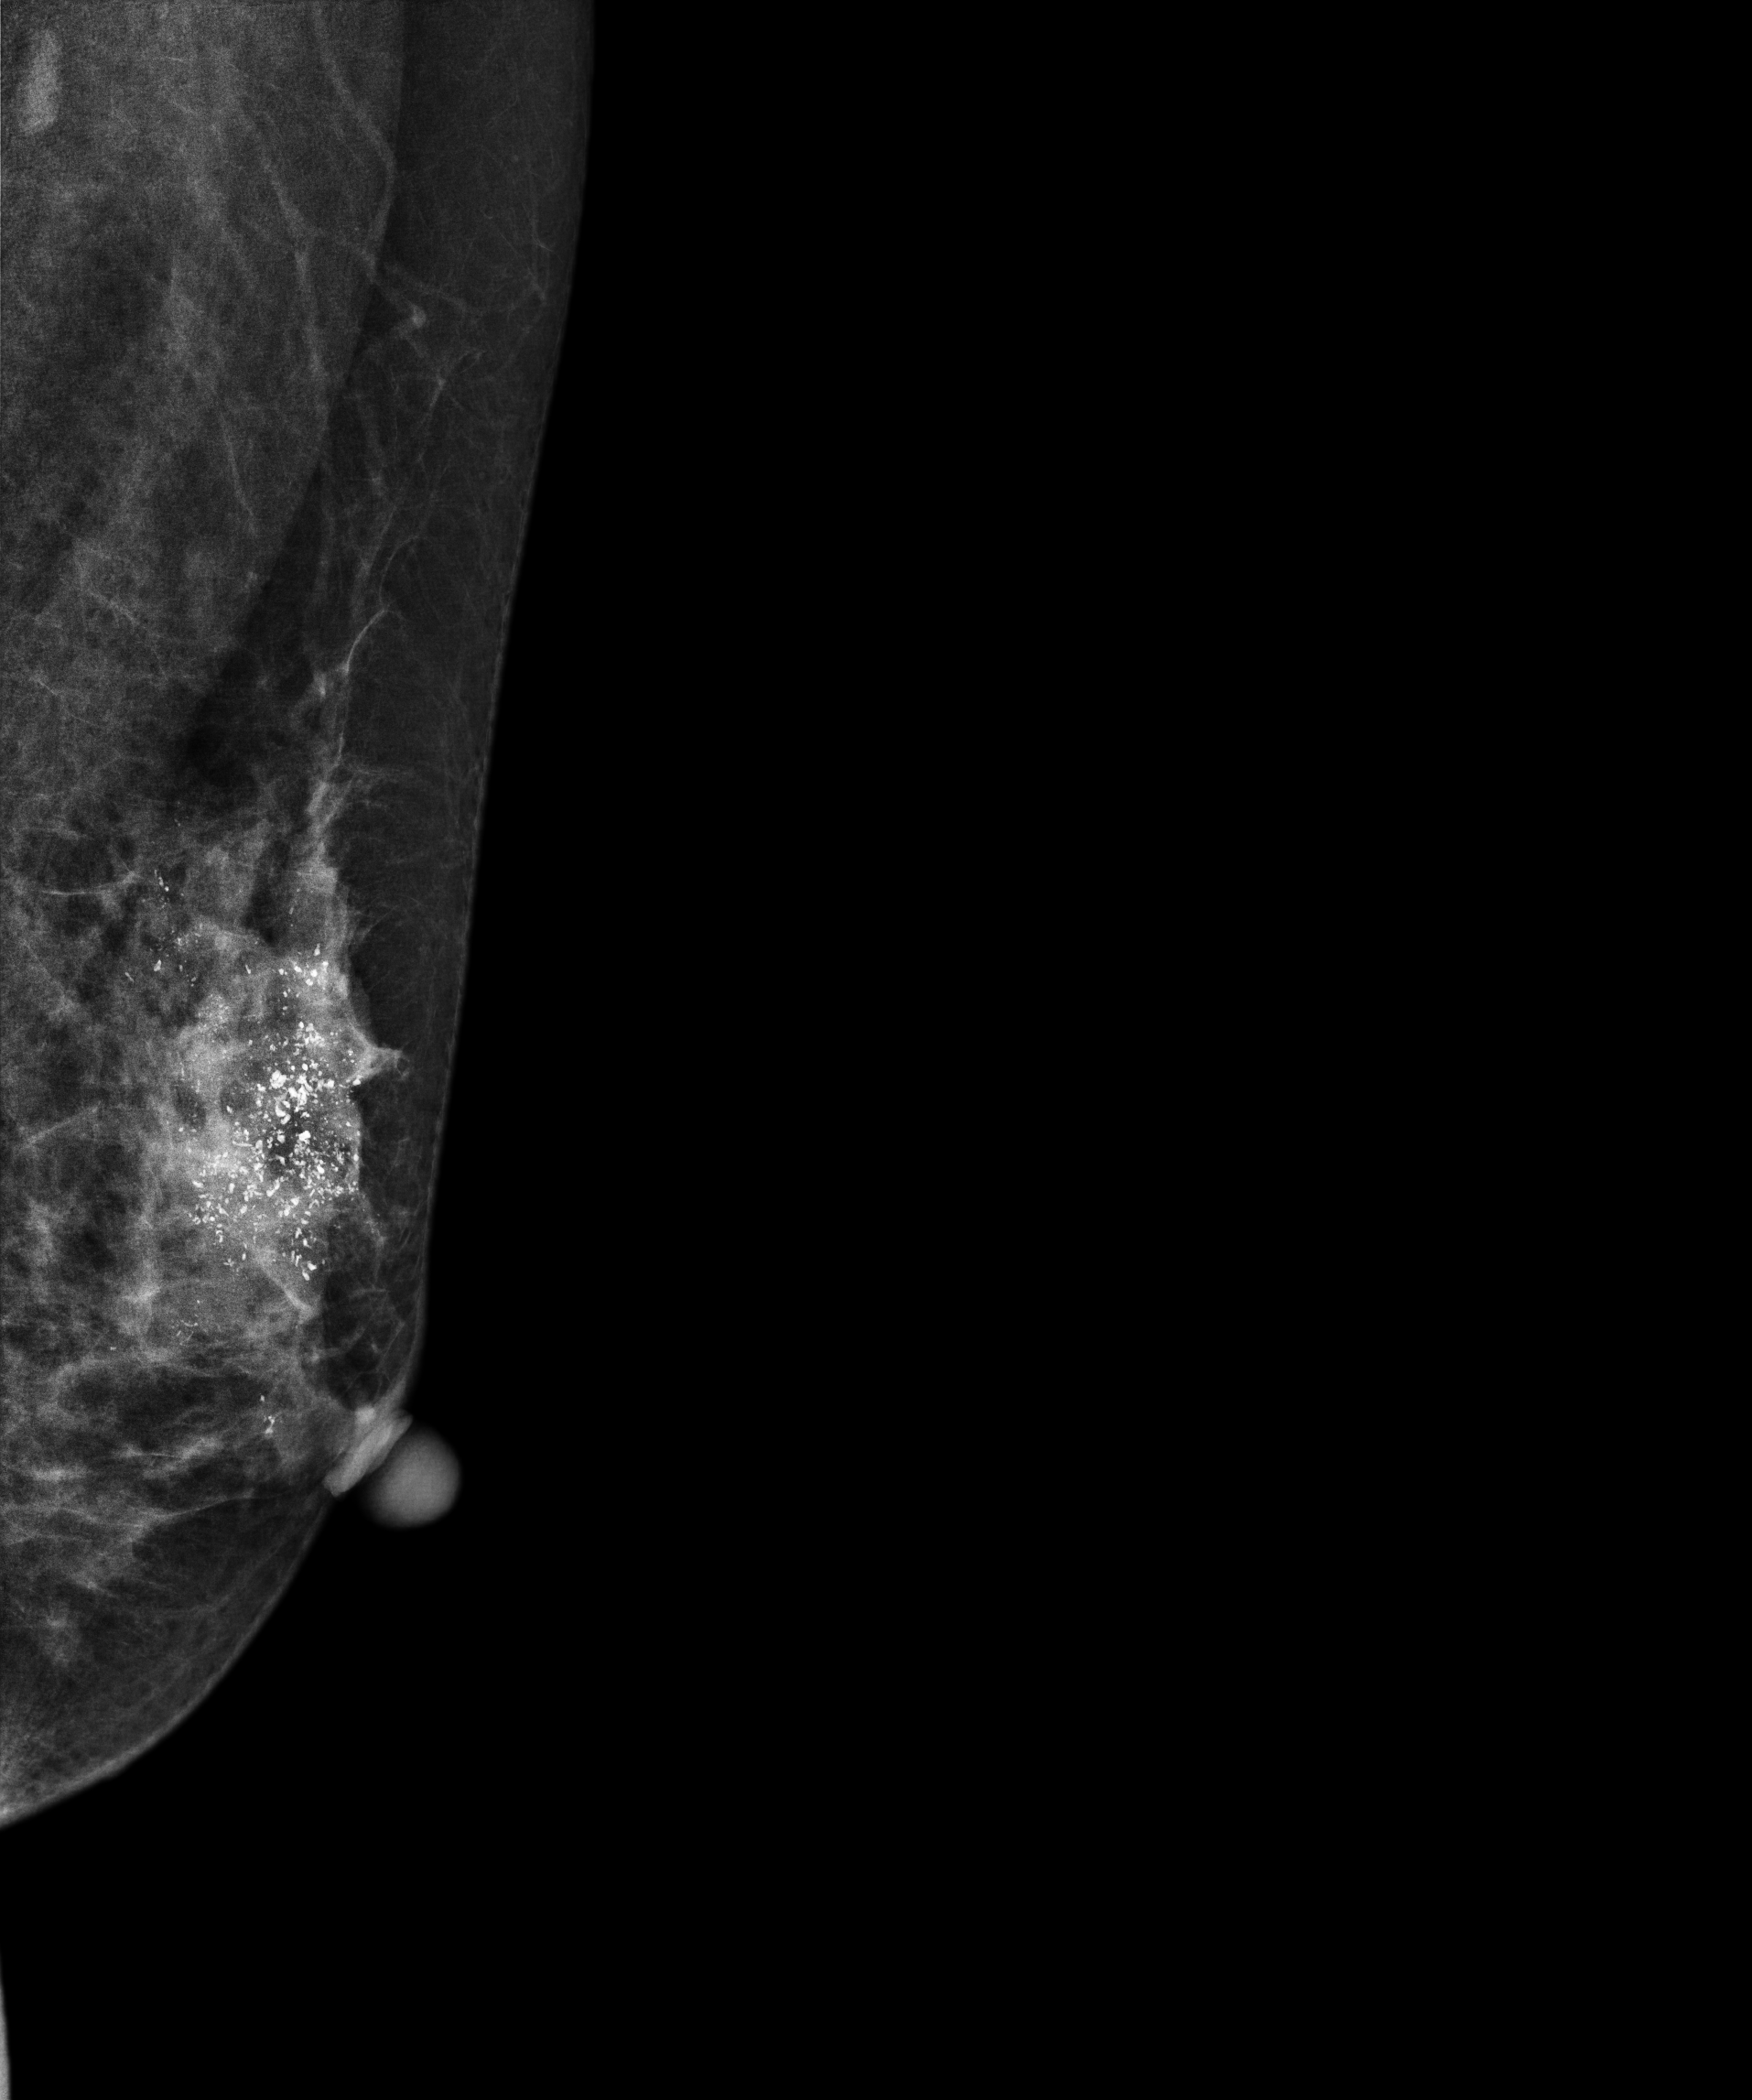
Digital mammography. Left breast, MLO projection. 54 y/o patient.
This breast has calcifications, biopsy-confirmed malignant.